CC mammogram of the right breast. 47-year-old patient.
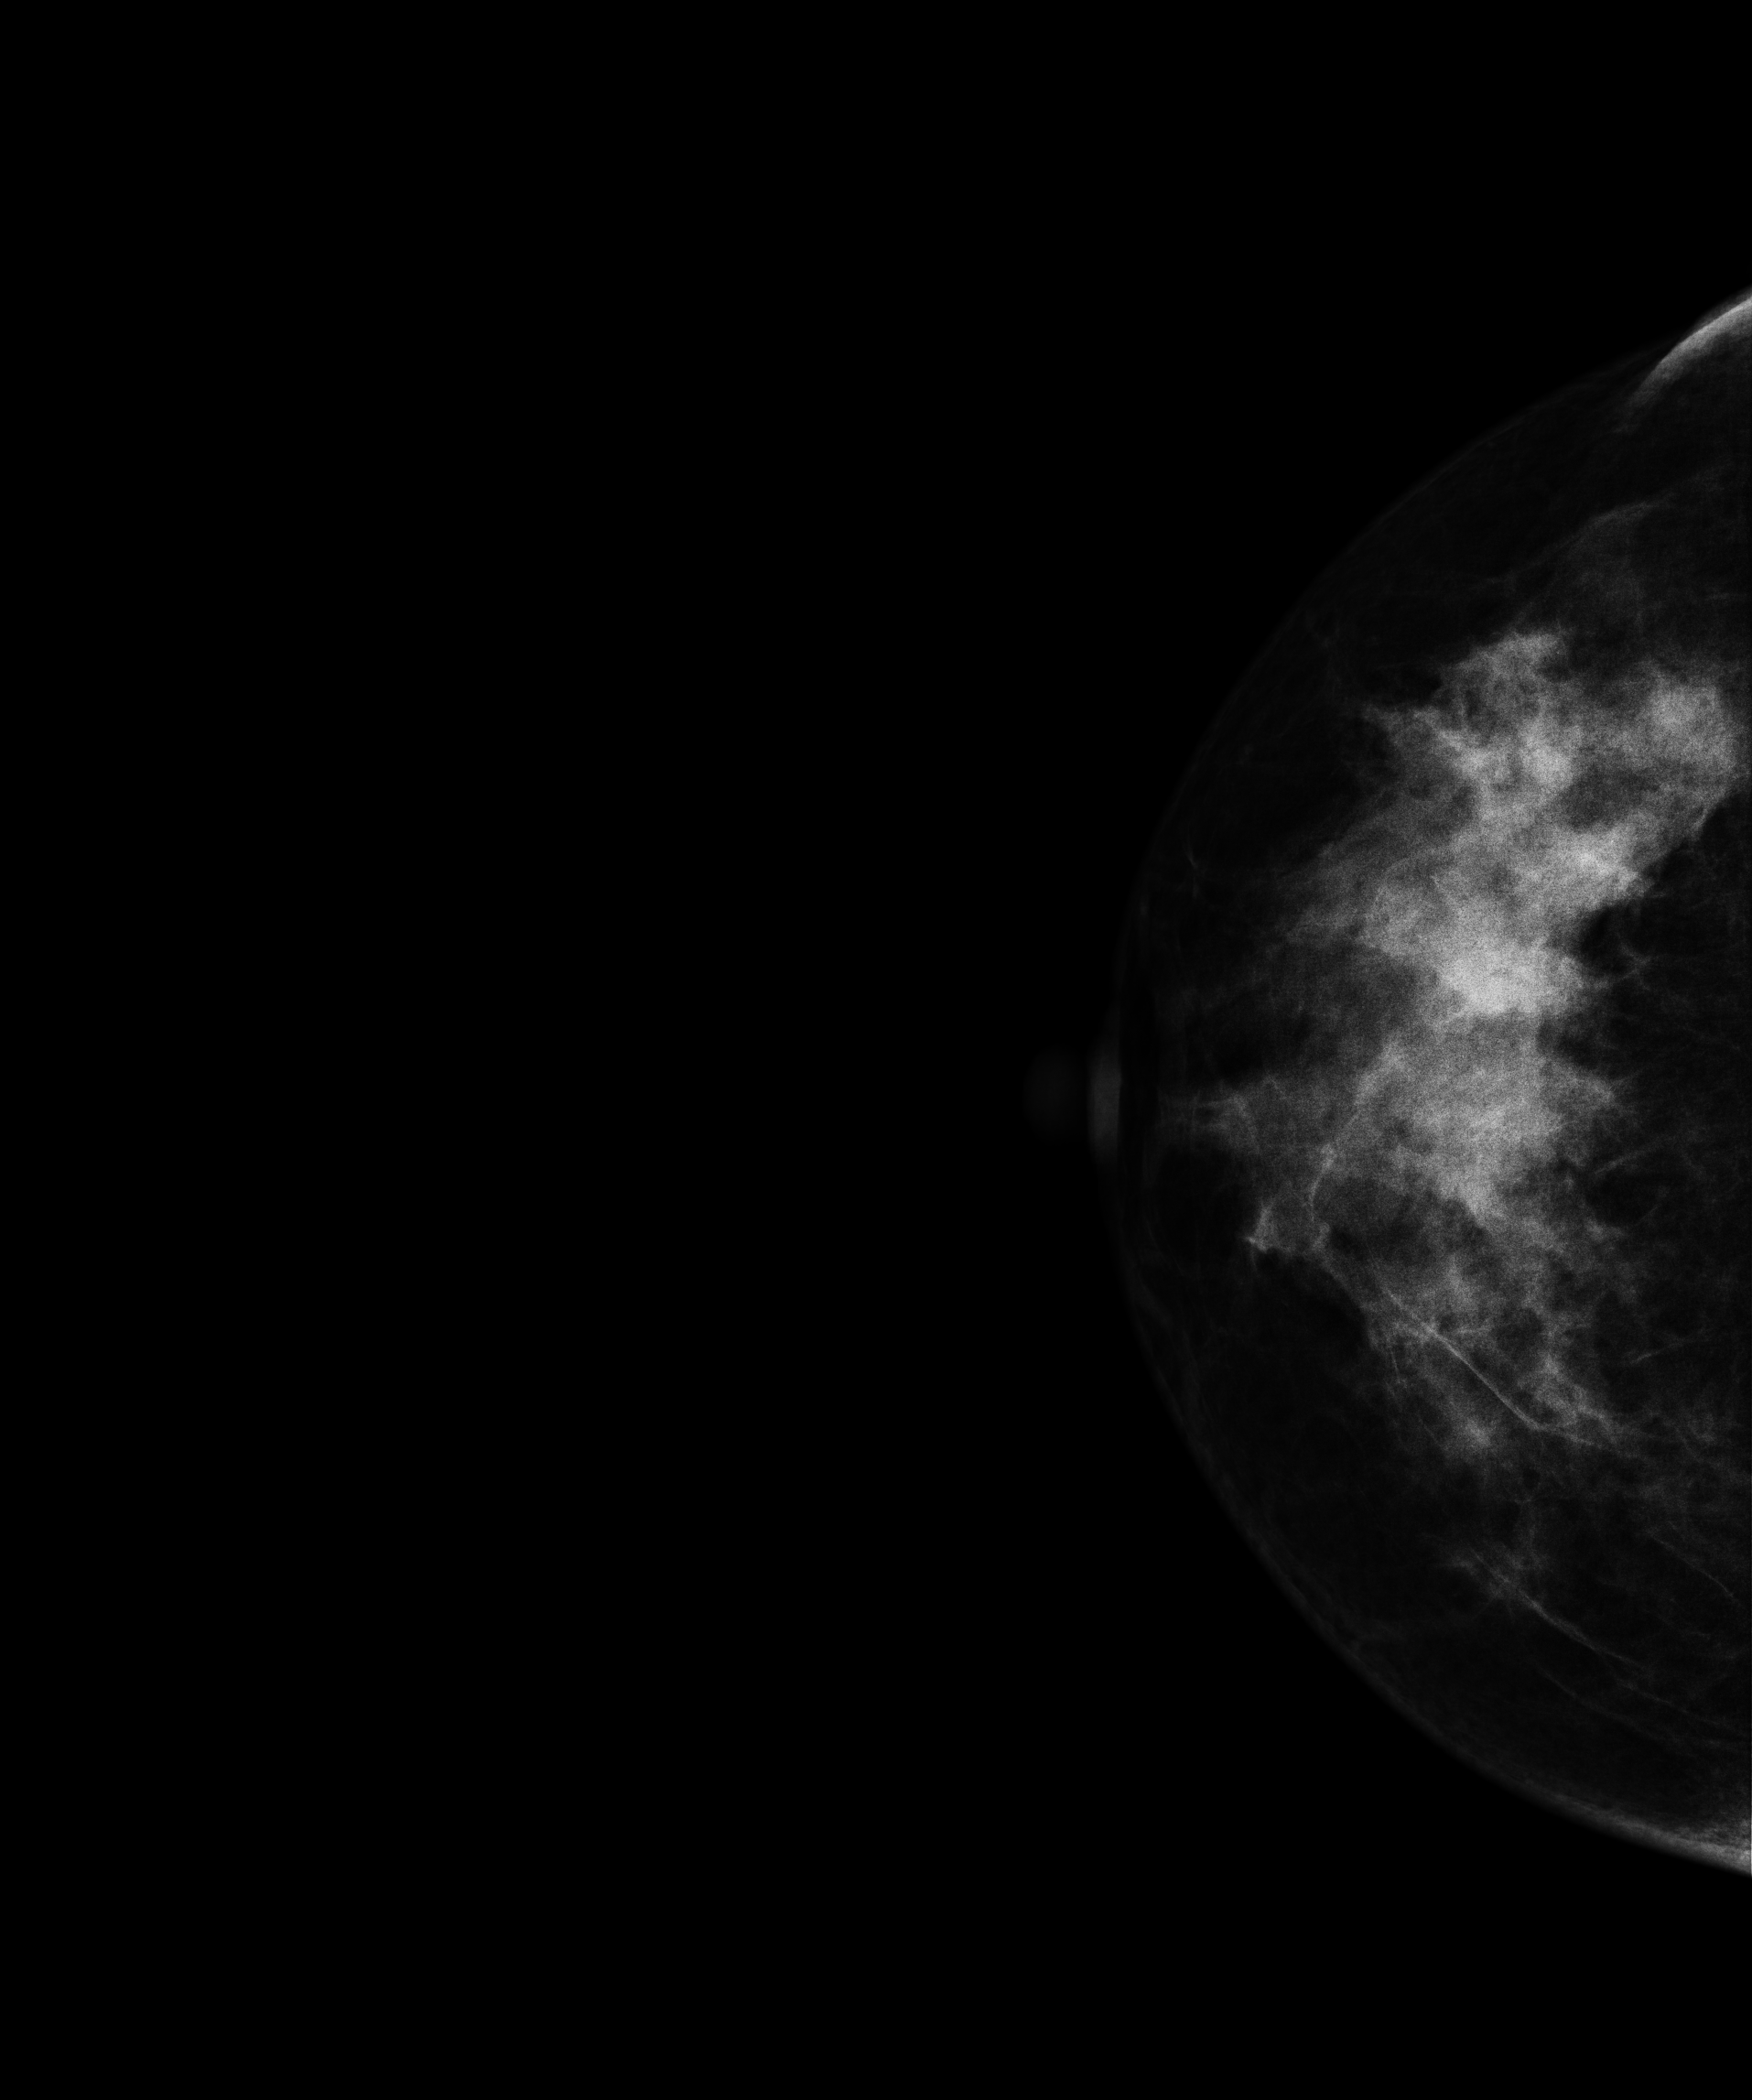
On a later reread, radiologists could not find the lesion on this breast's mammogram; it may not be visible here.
This breast has a mass, biopsy-proven malignant. Molecular subtype: luminal B.